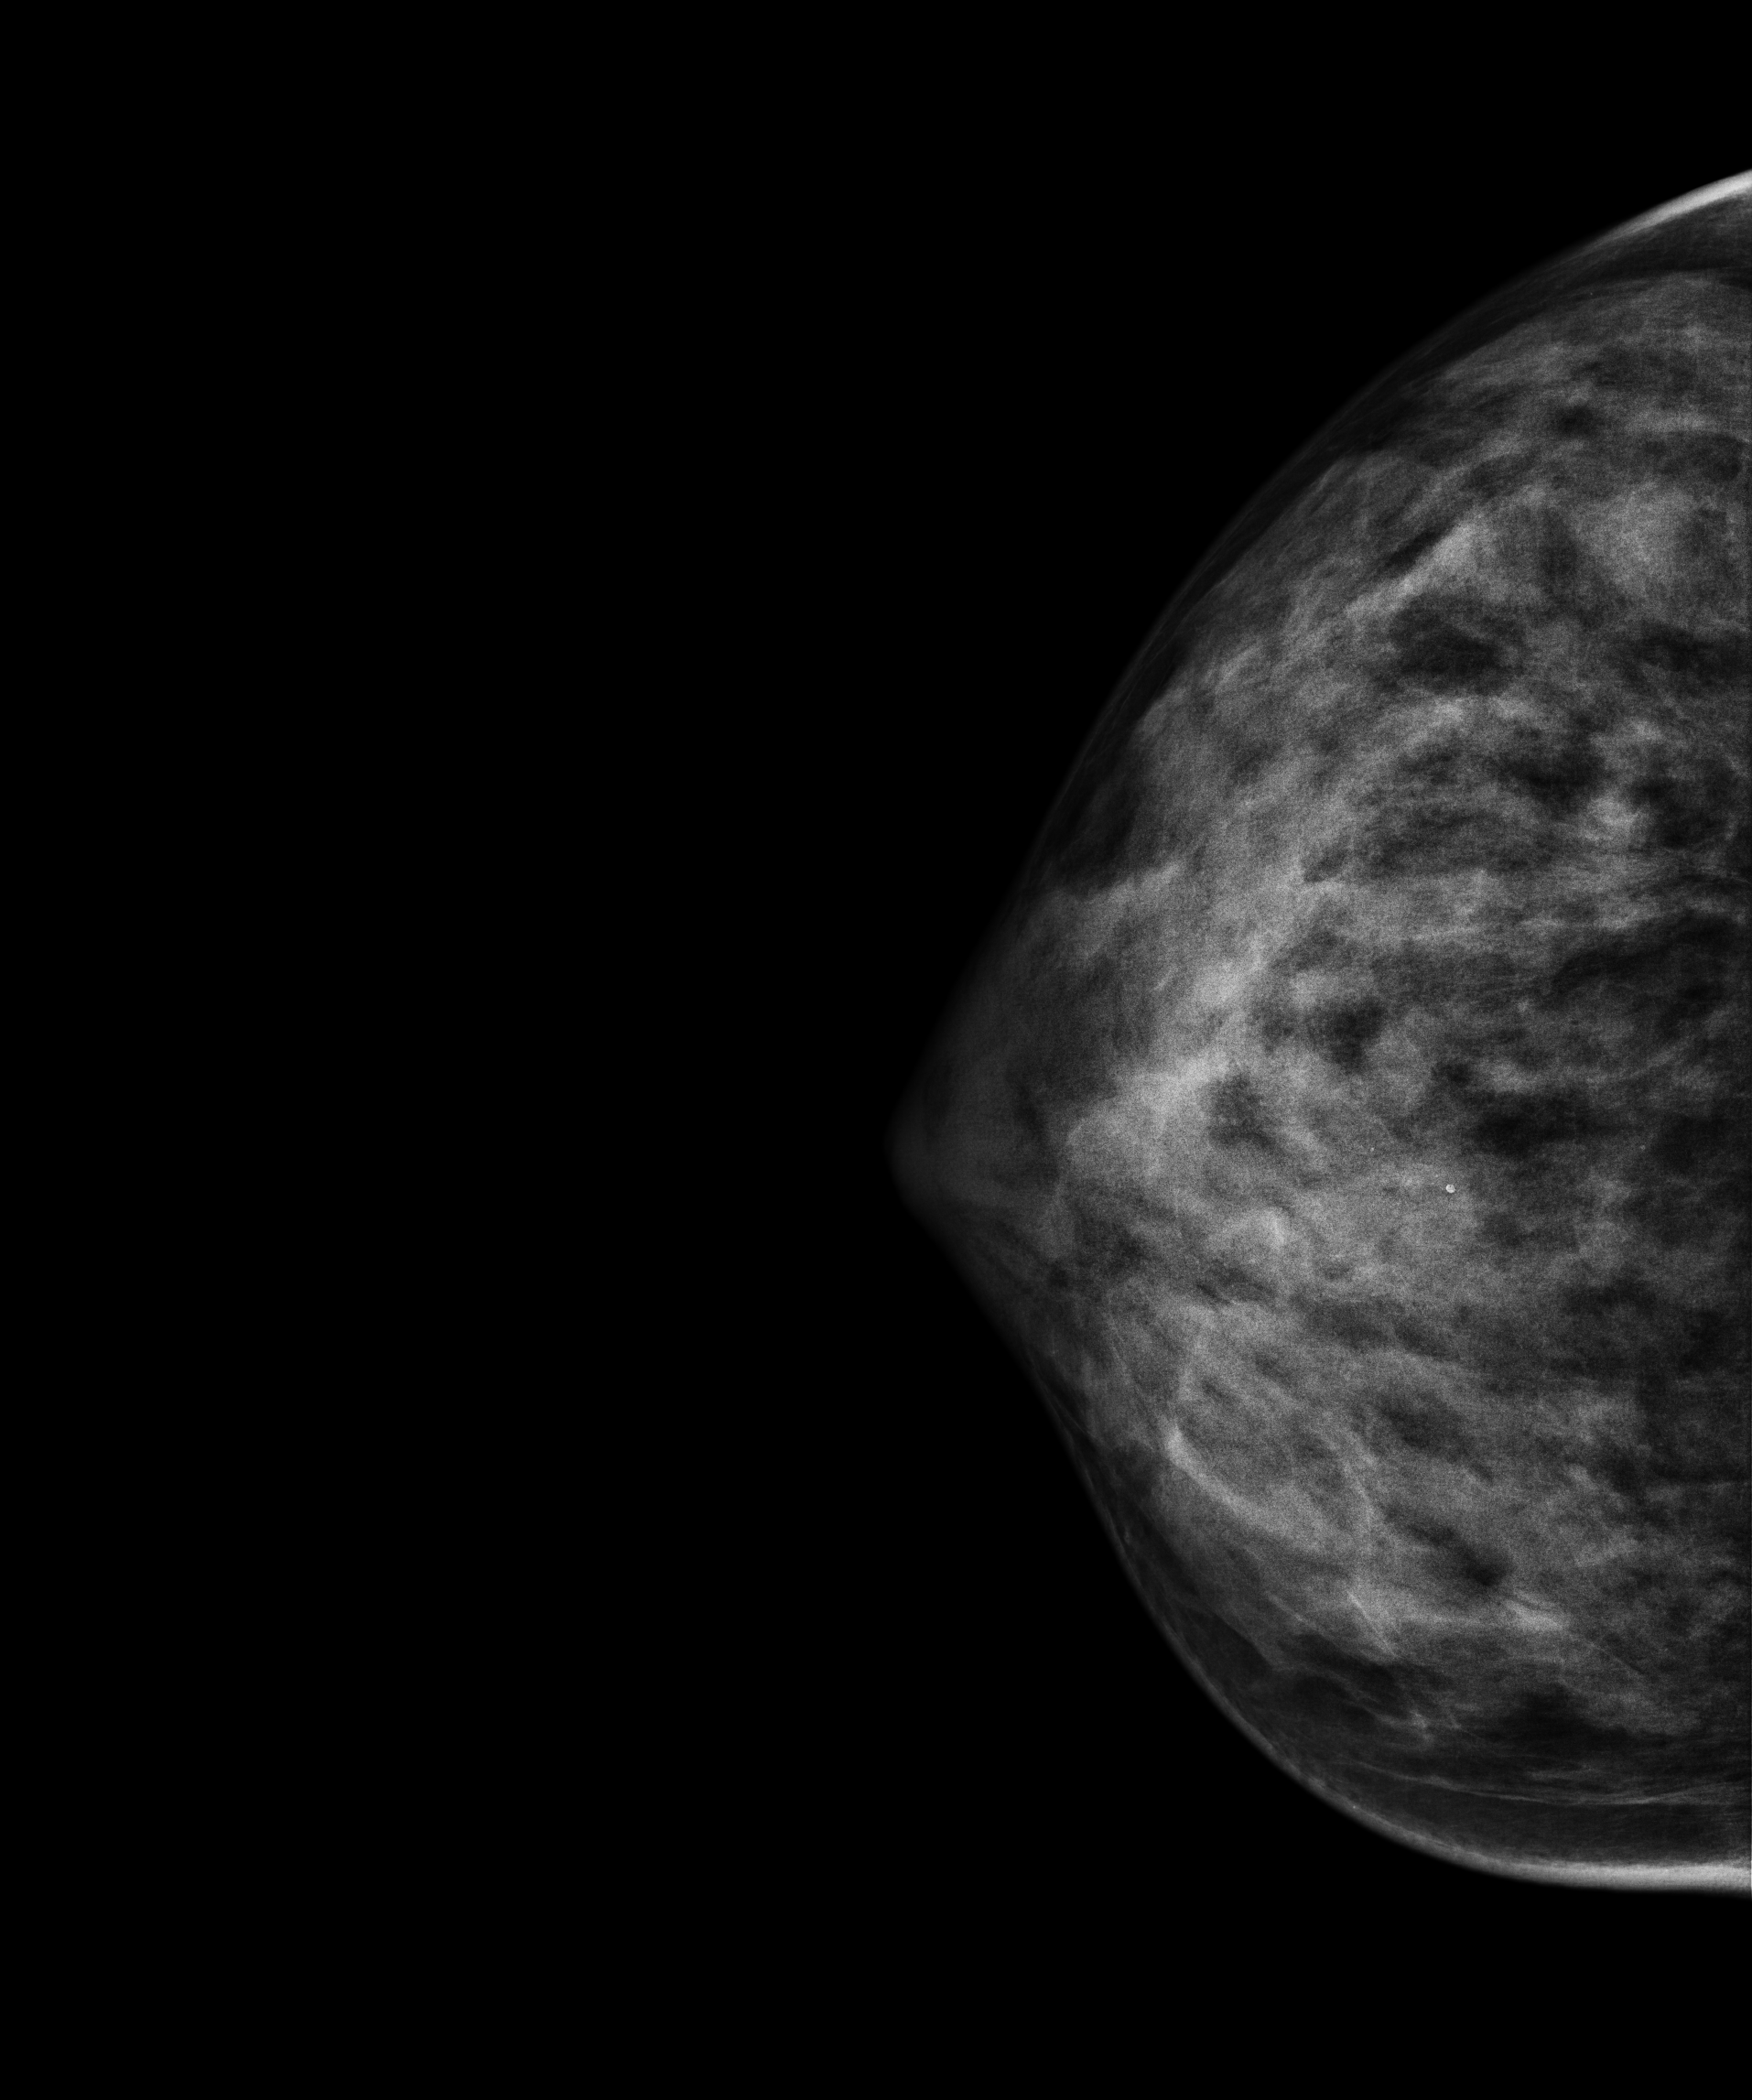
Mammogram, left breast, cranio-caudal view. 40-year-old patient.
Contralateral breast — no documented abnormality on this side.